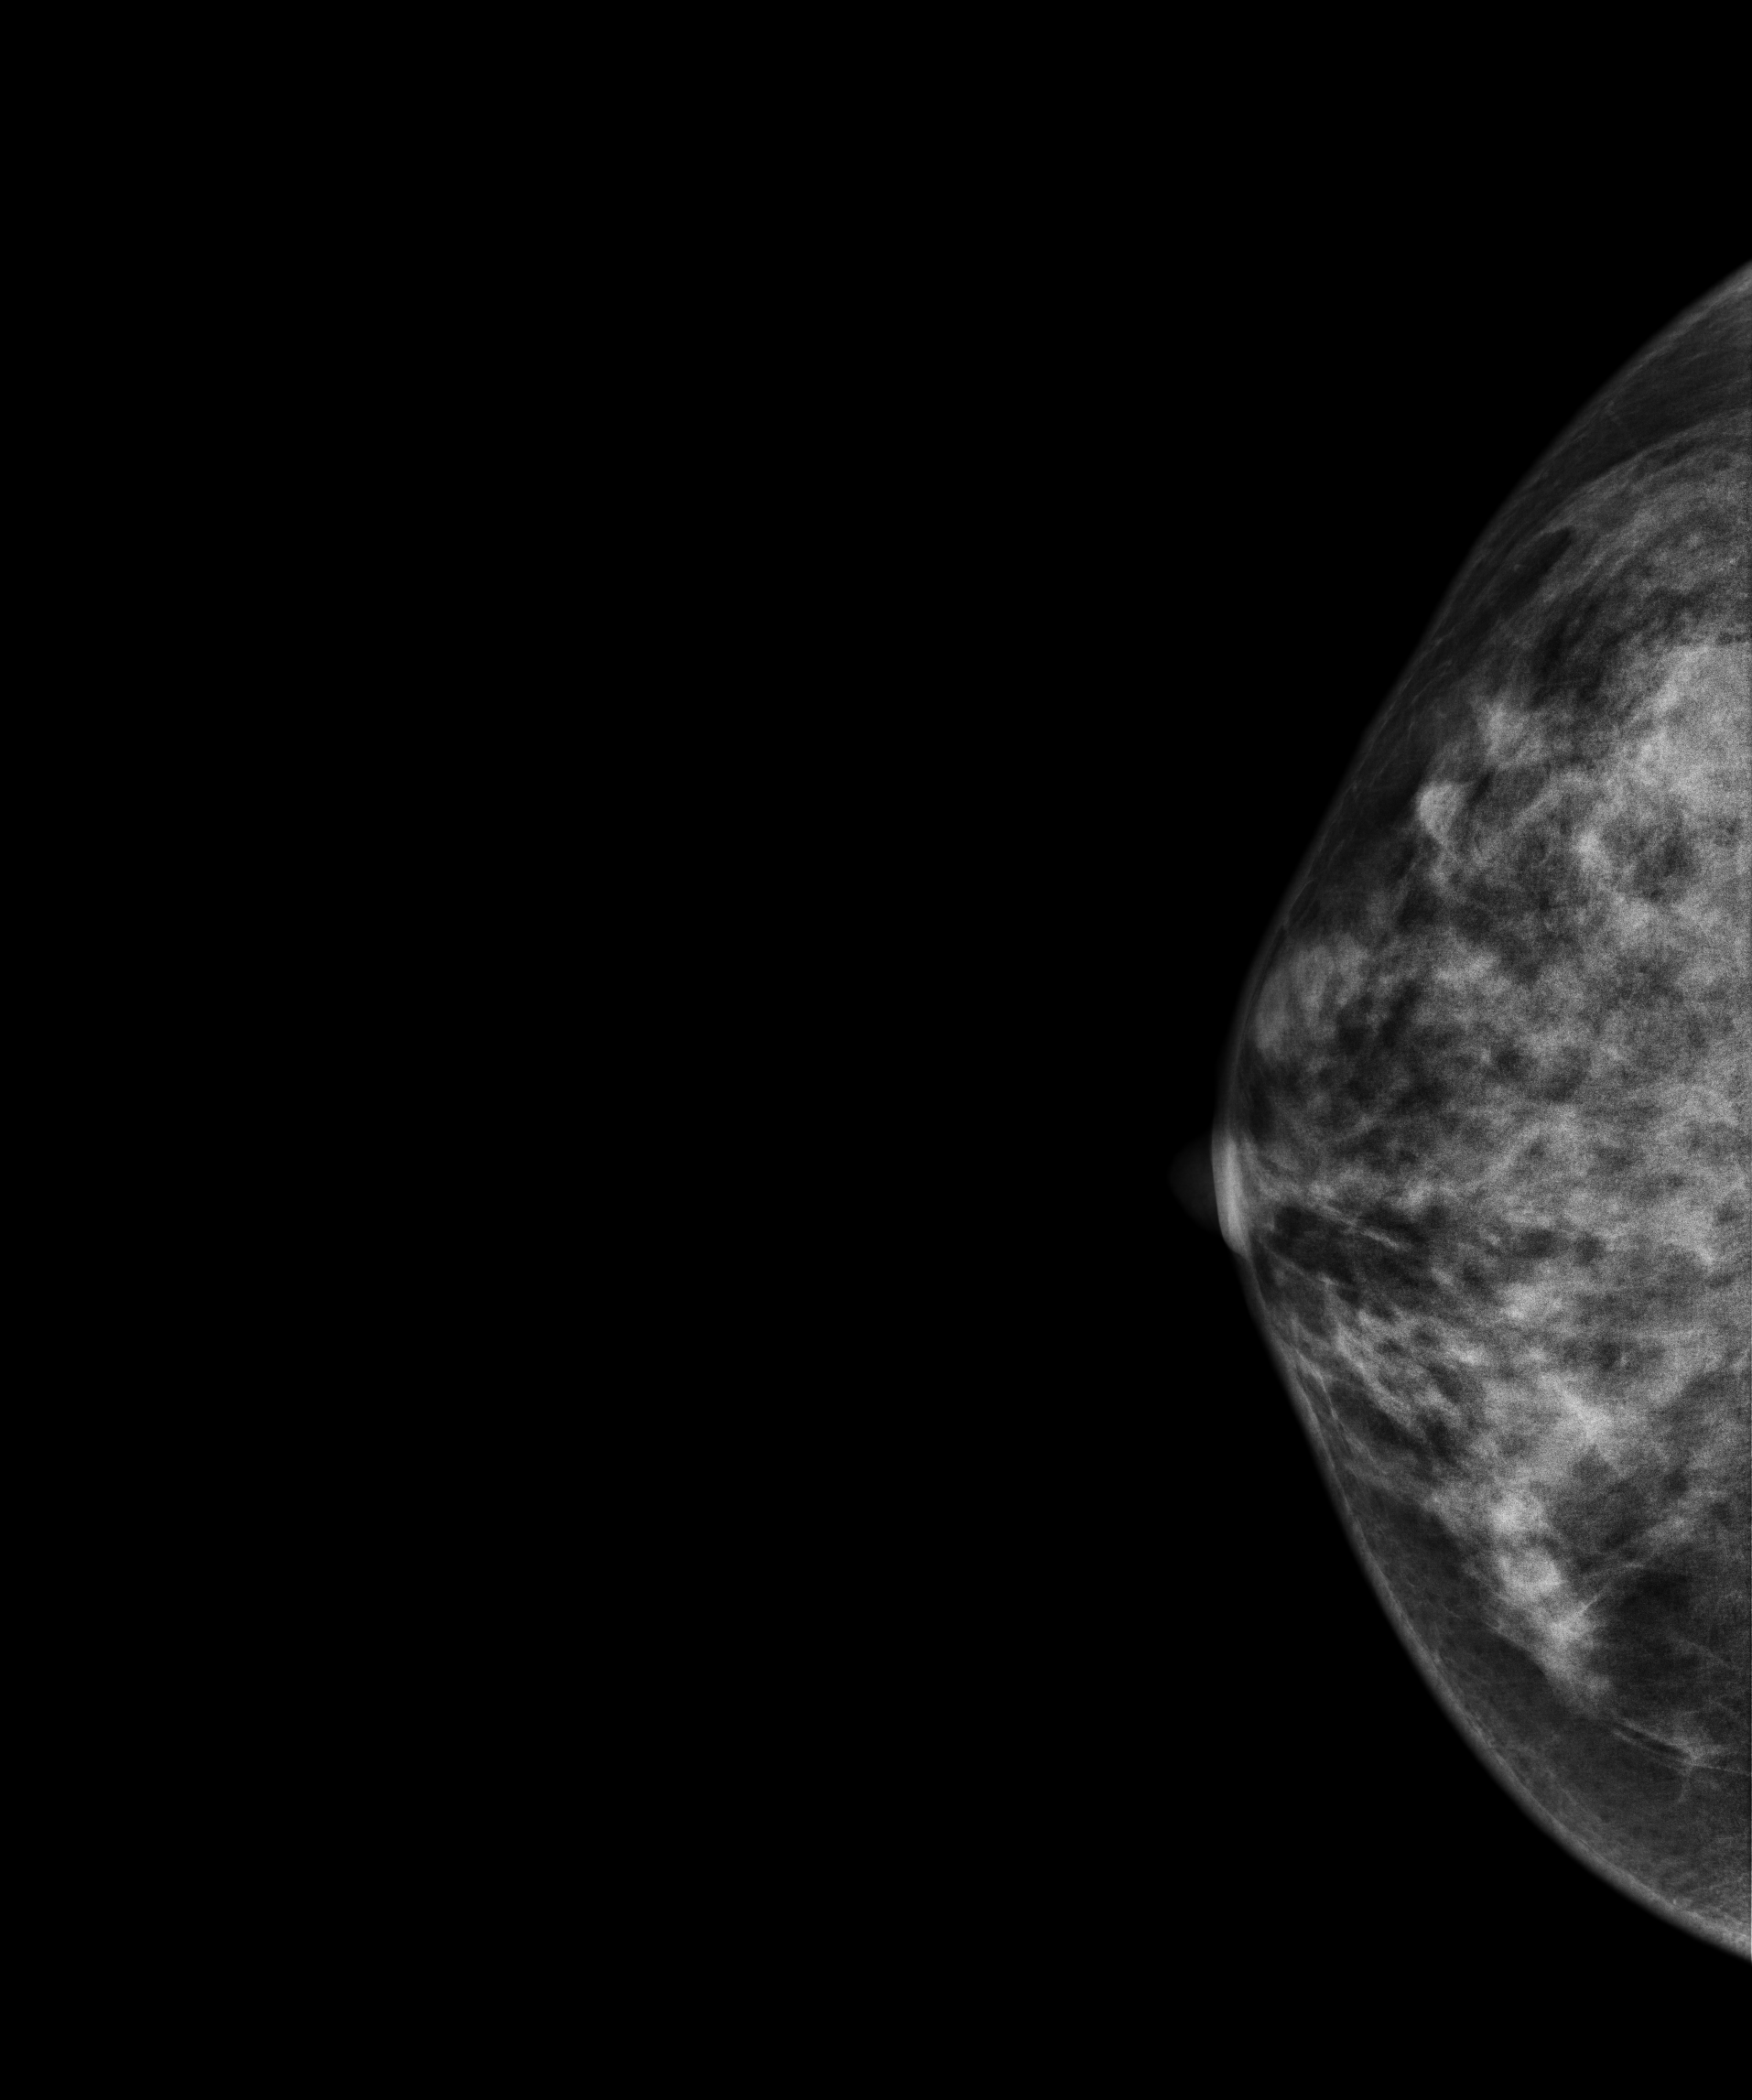
Digital mammography. Right breast, cranio-caudal projection. Patient age 43.
This breast has a mass, biopsy-proven malignant. Molecular subtype: luminal A.